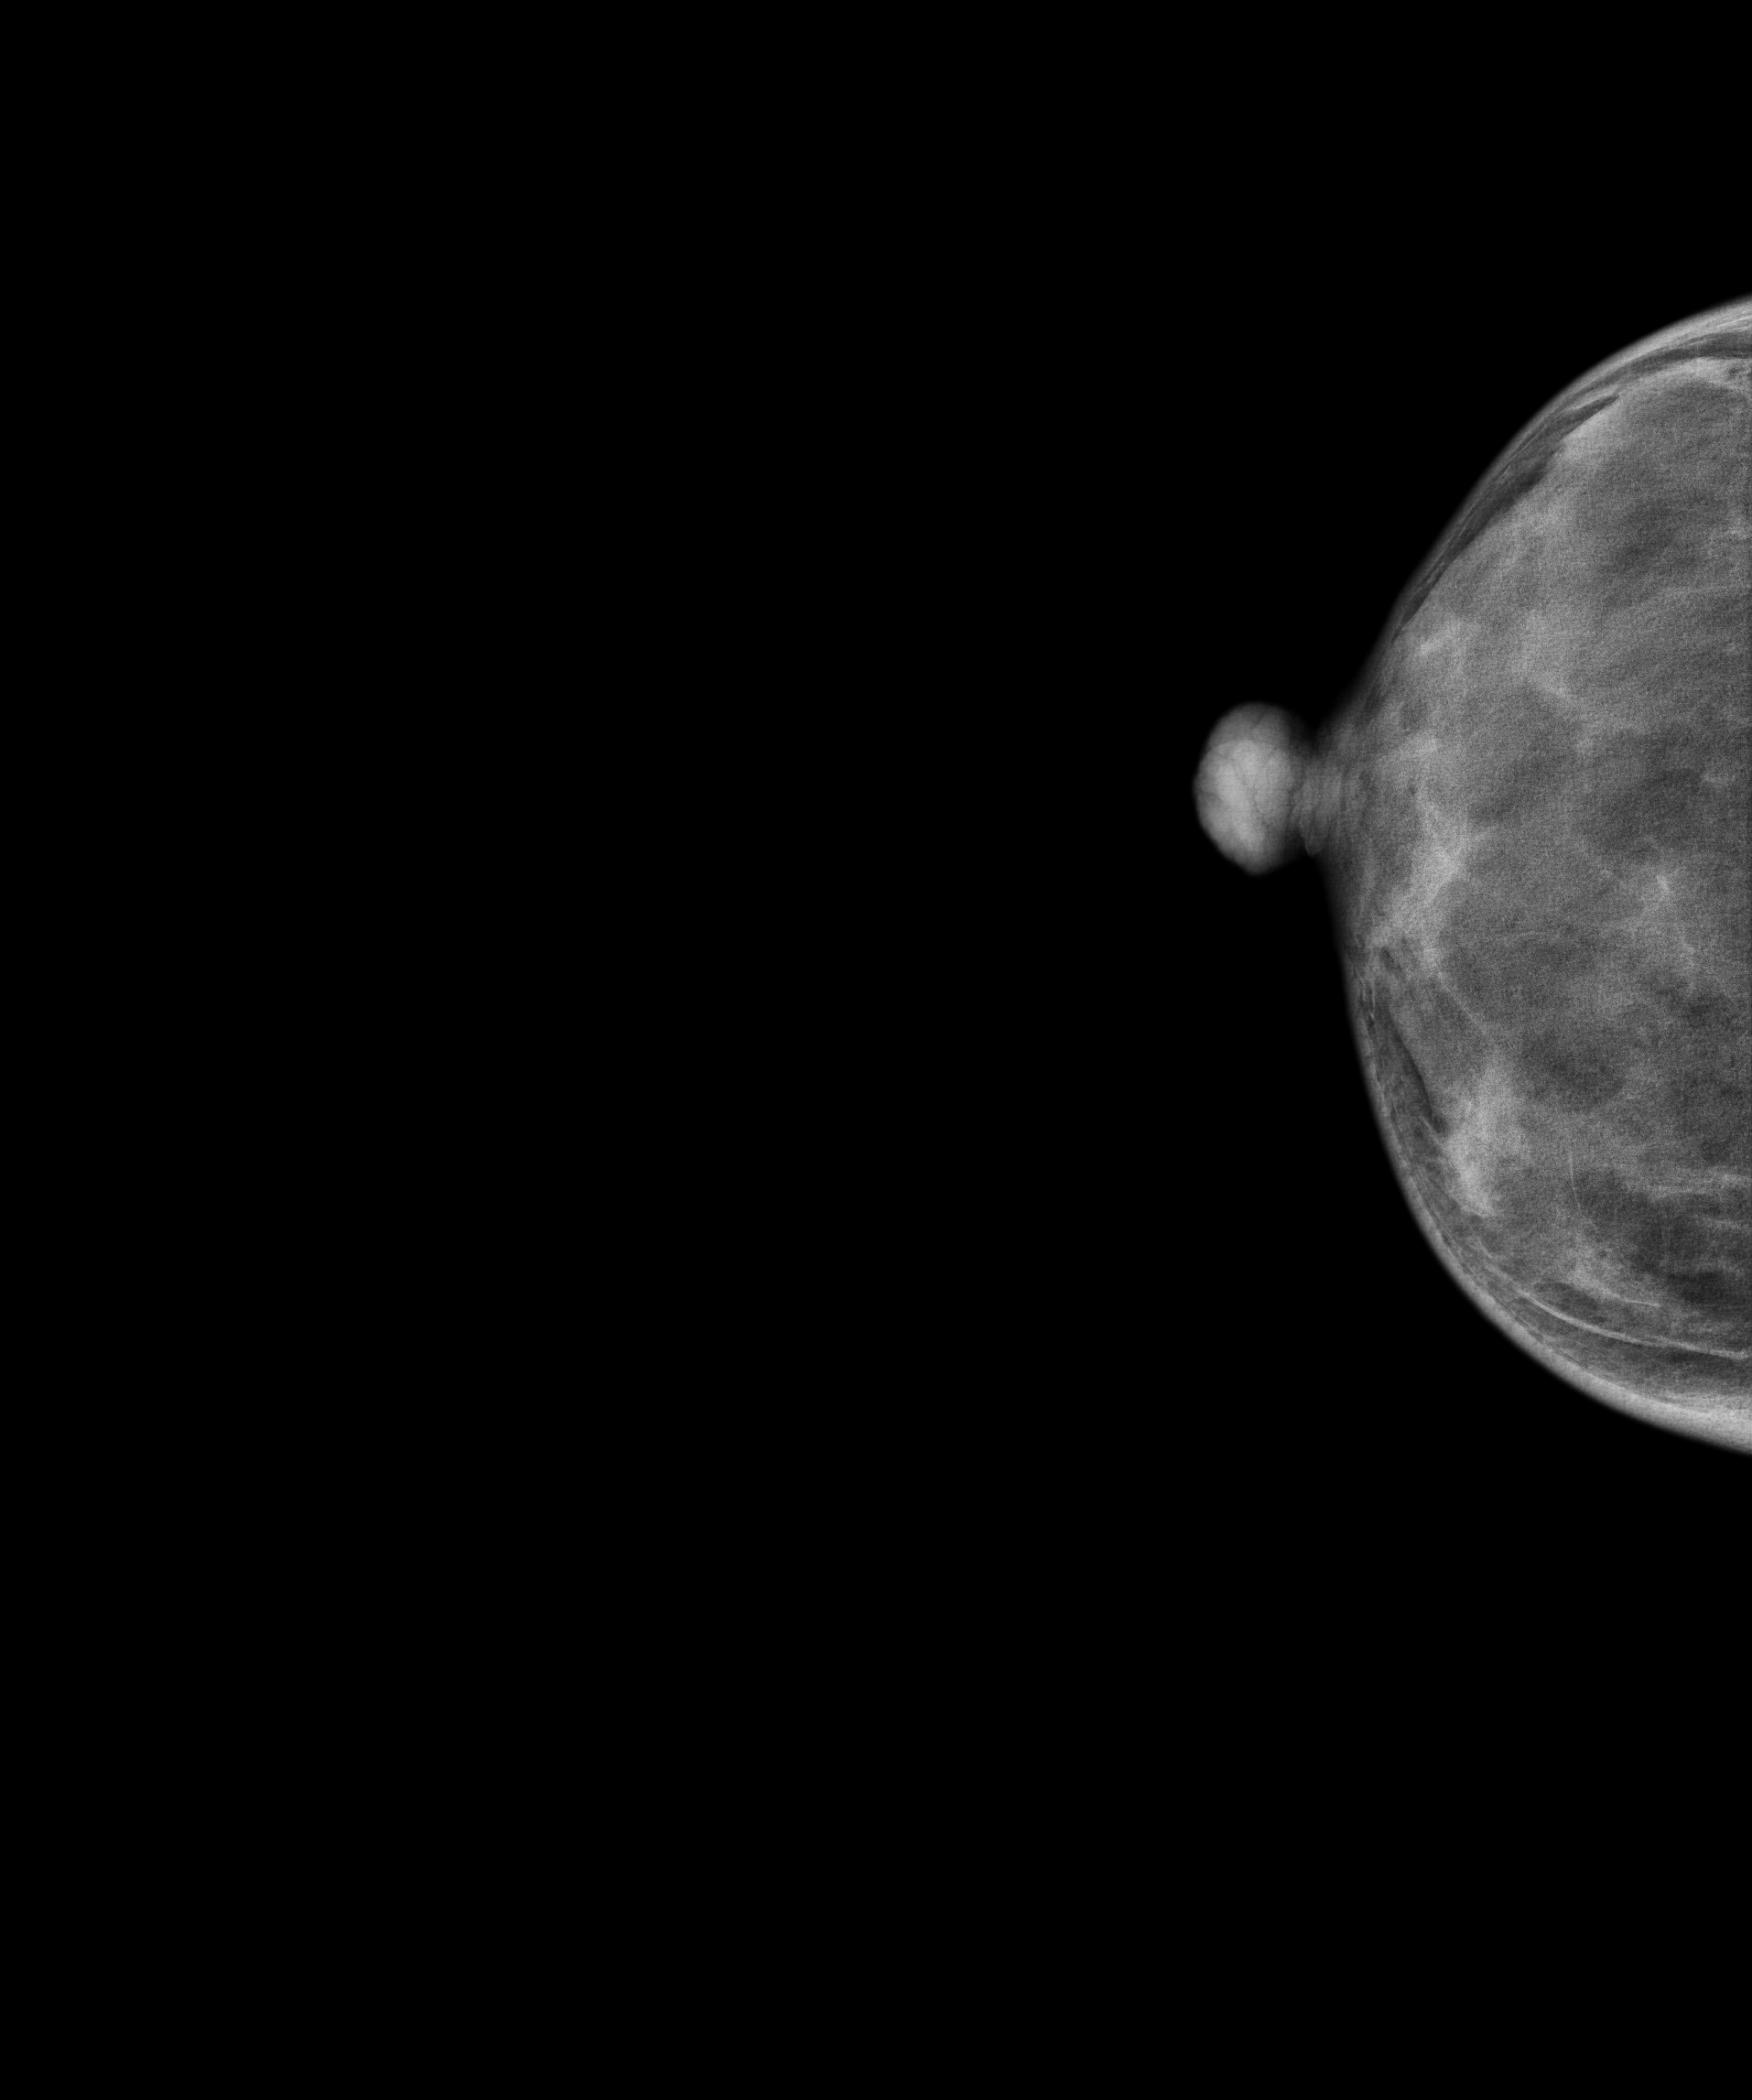
Digital mammography. Right breast, cranio-caudal projection. 48-year-old patient.
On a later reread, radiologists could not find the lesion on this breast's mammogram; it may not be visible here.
This breast has a mass, histologically confirmed benign.